Right-breast mammogram, medio-lateral oblique. 30 y/o patient.
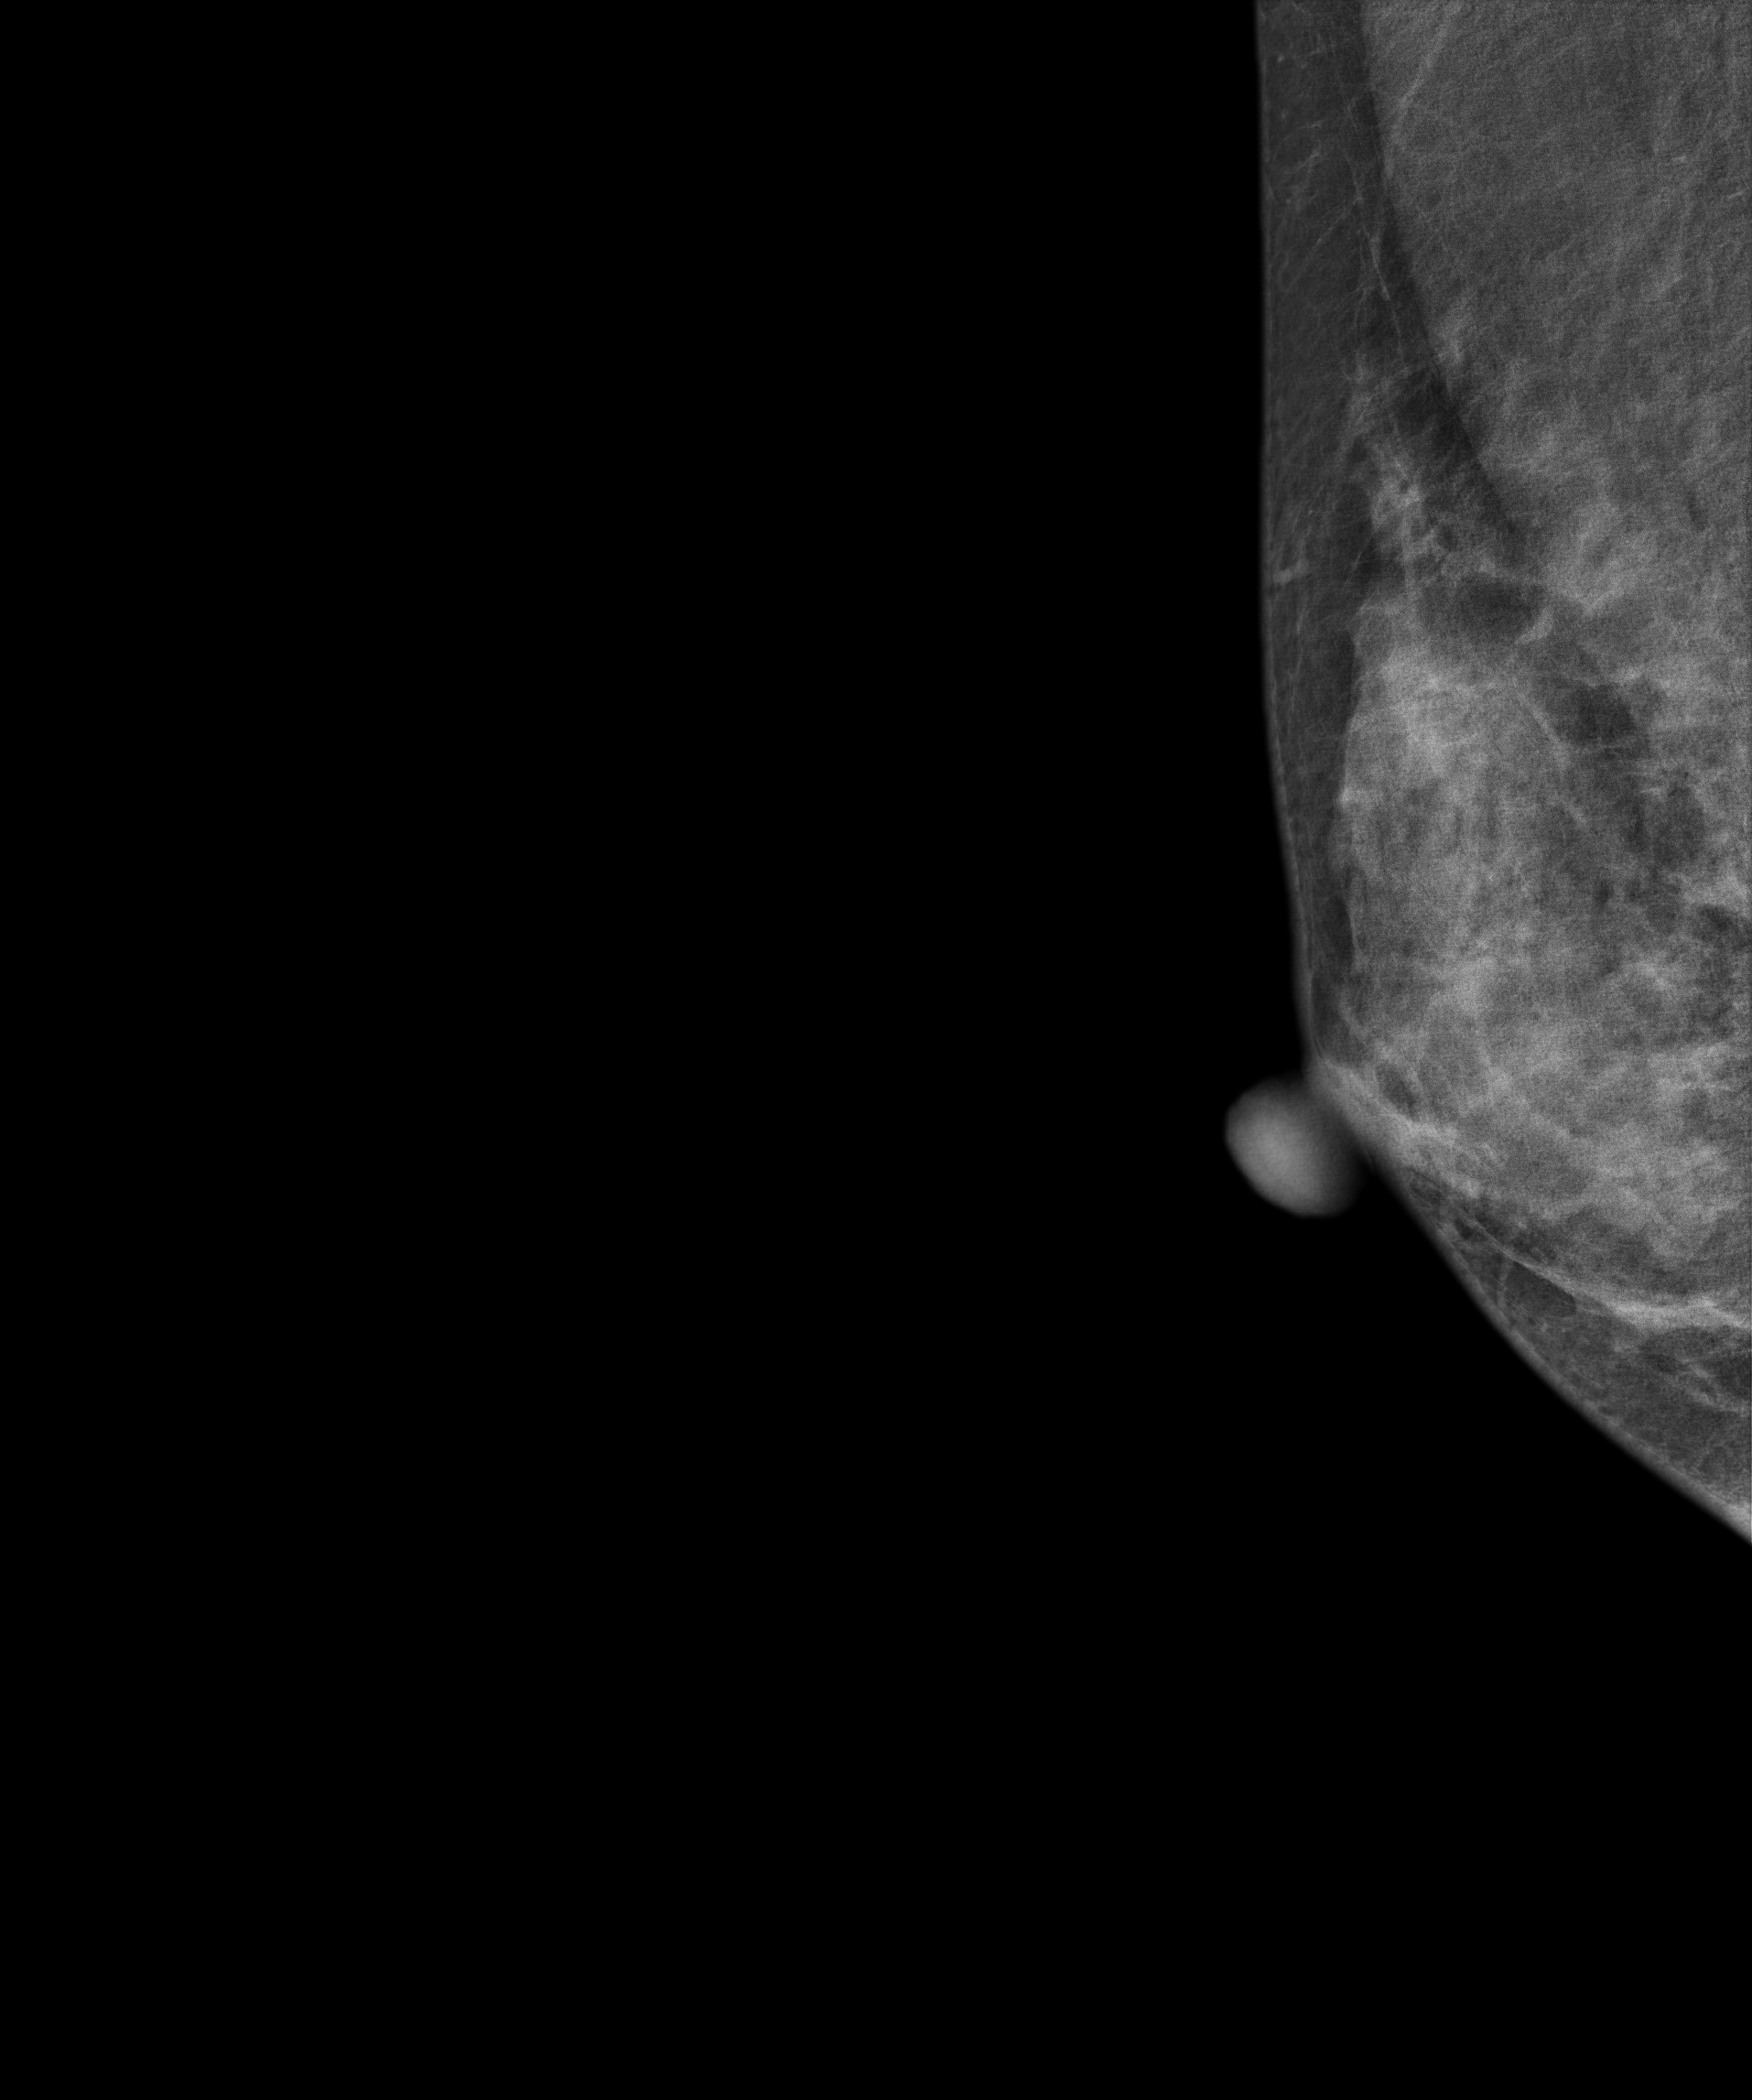
Contralateral breast — no documented abnormality on this side.